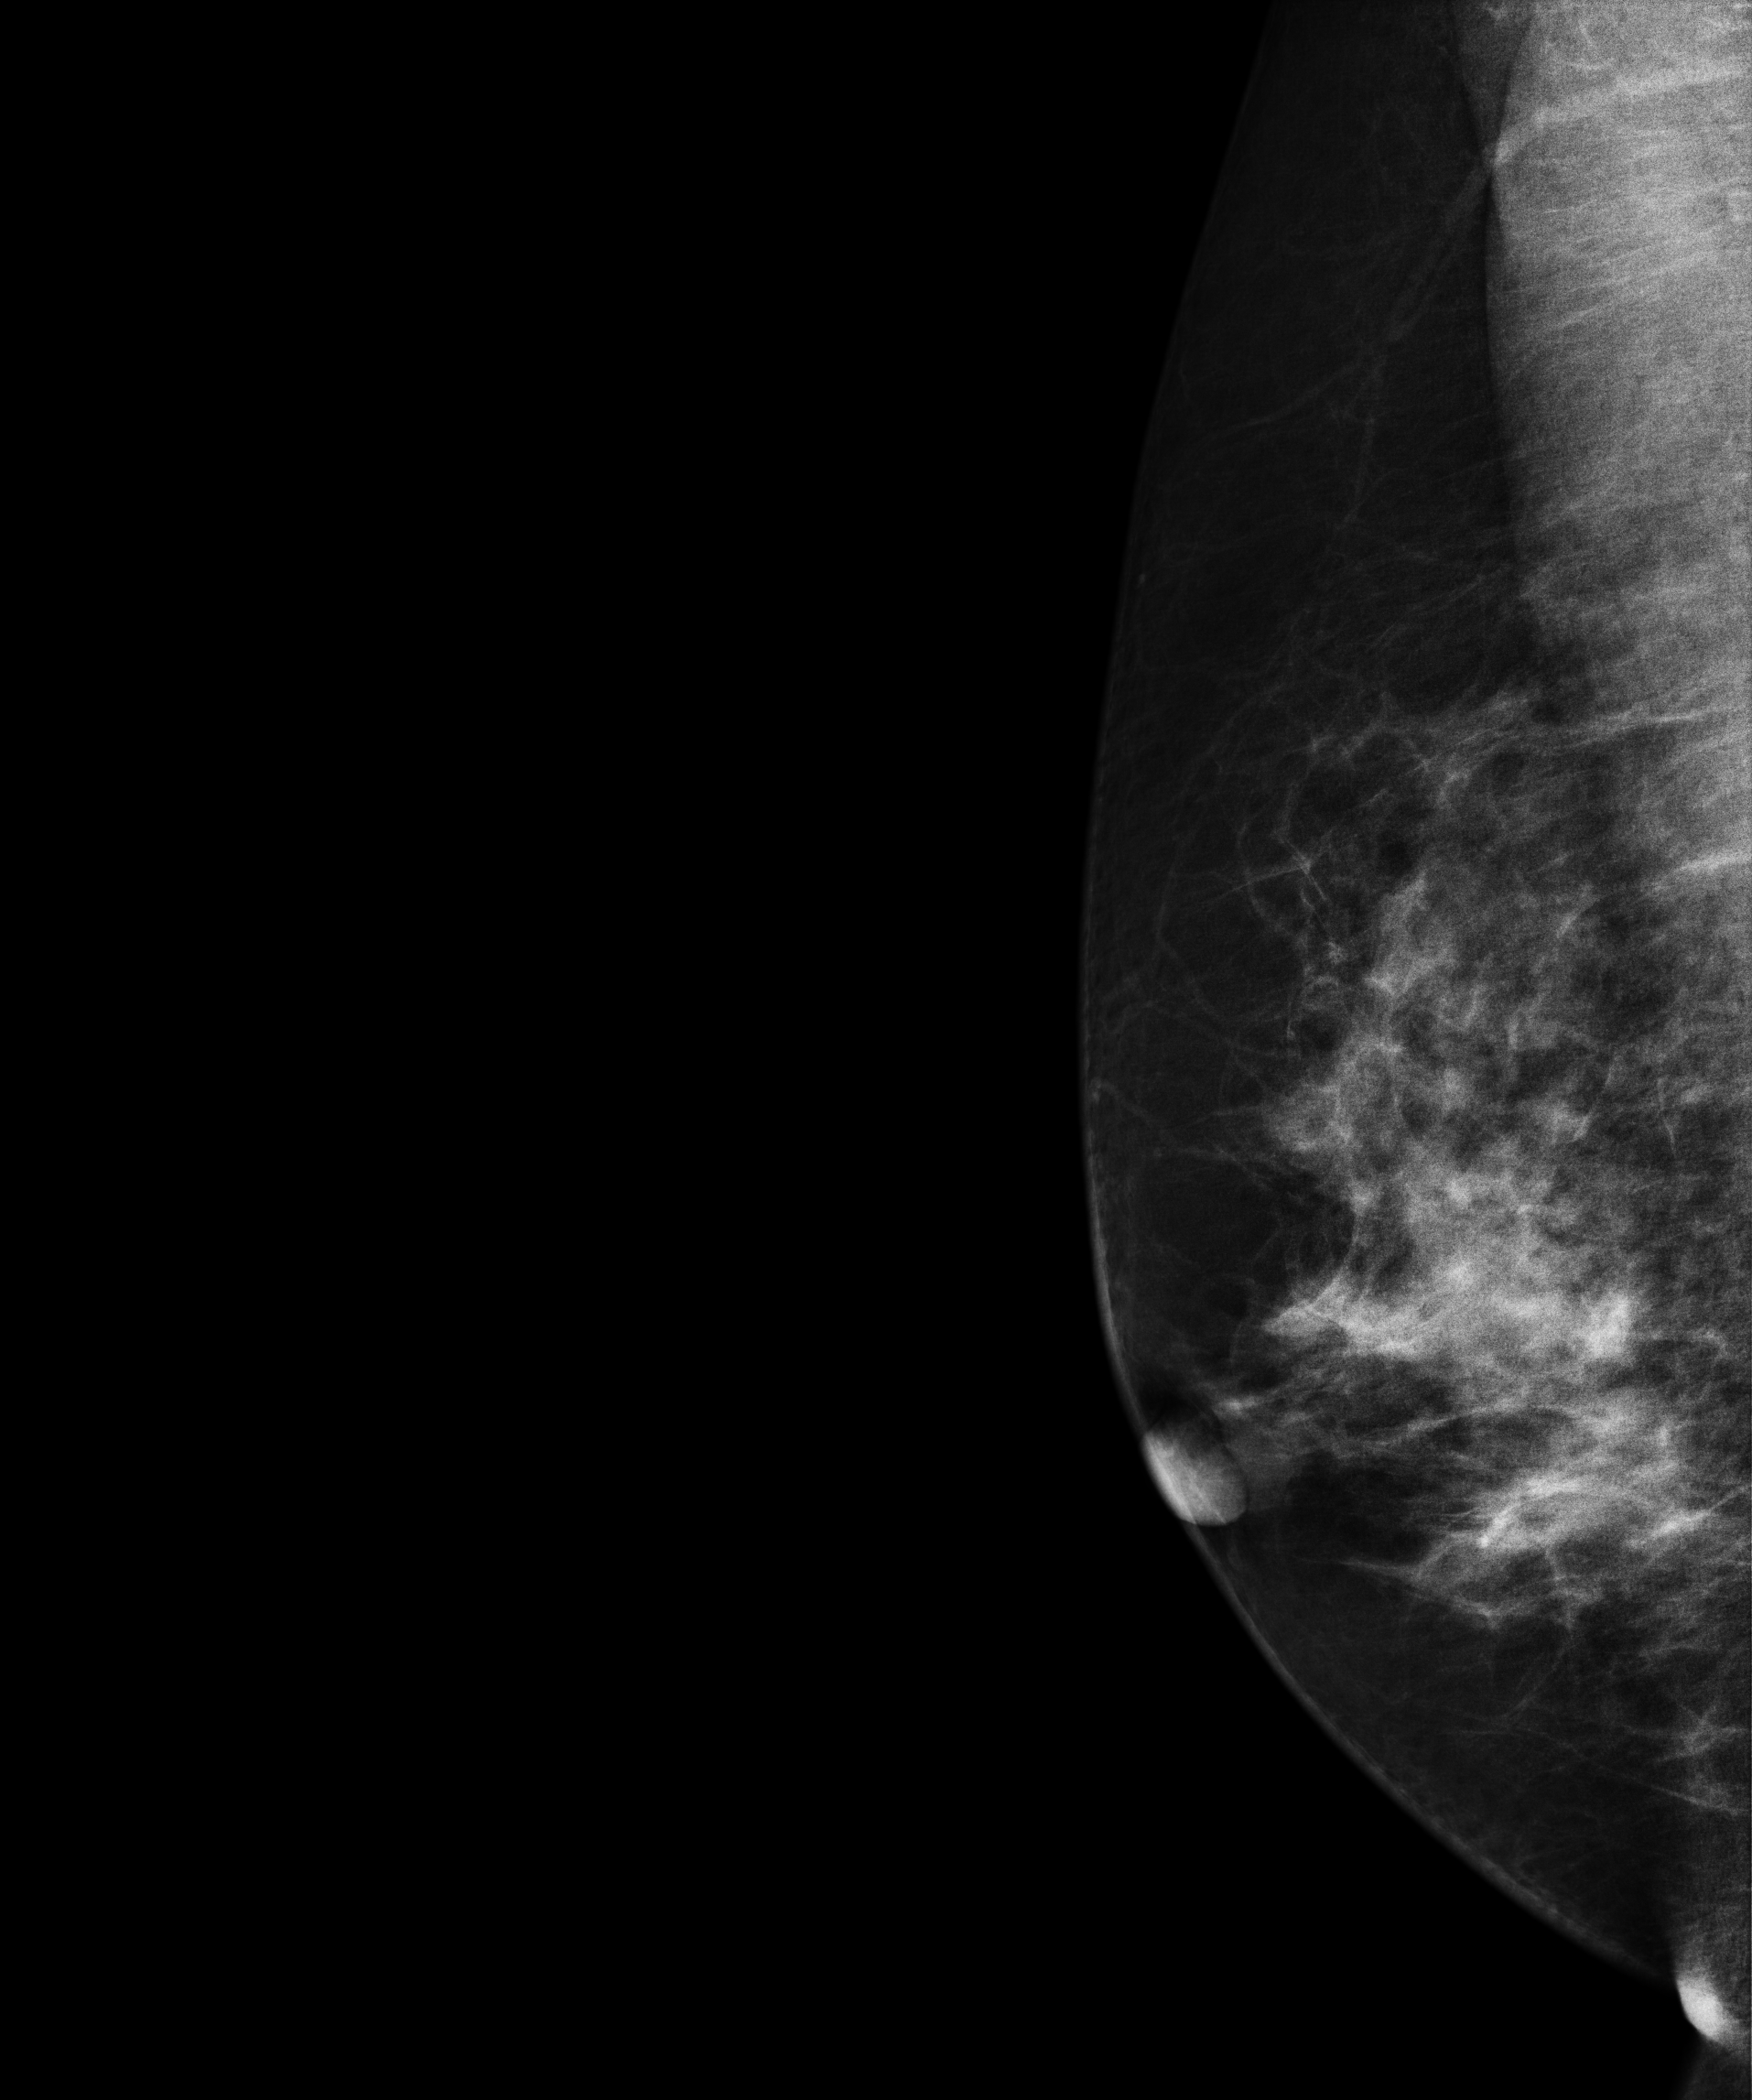
Mammogram — right medio-lateral oblique. Patient age 45.
Contralateral breast — no documented abnormality on this side.